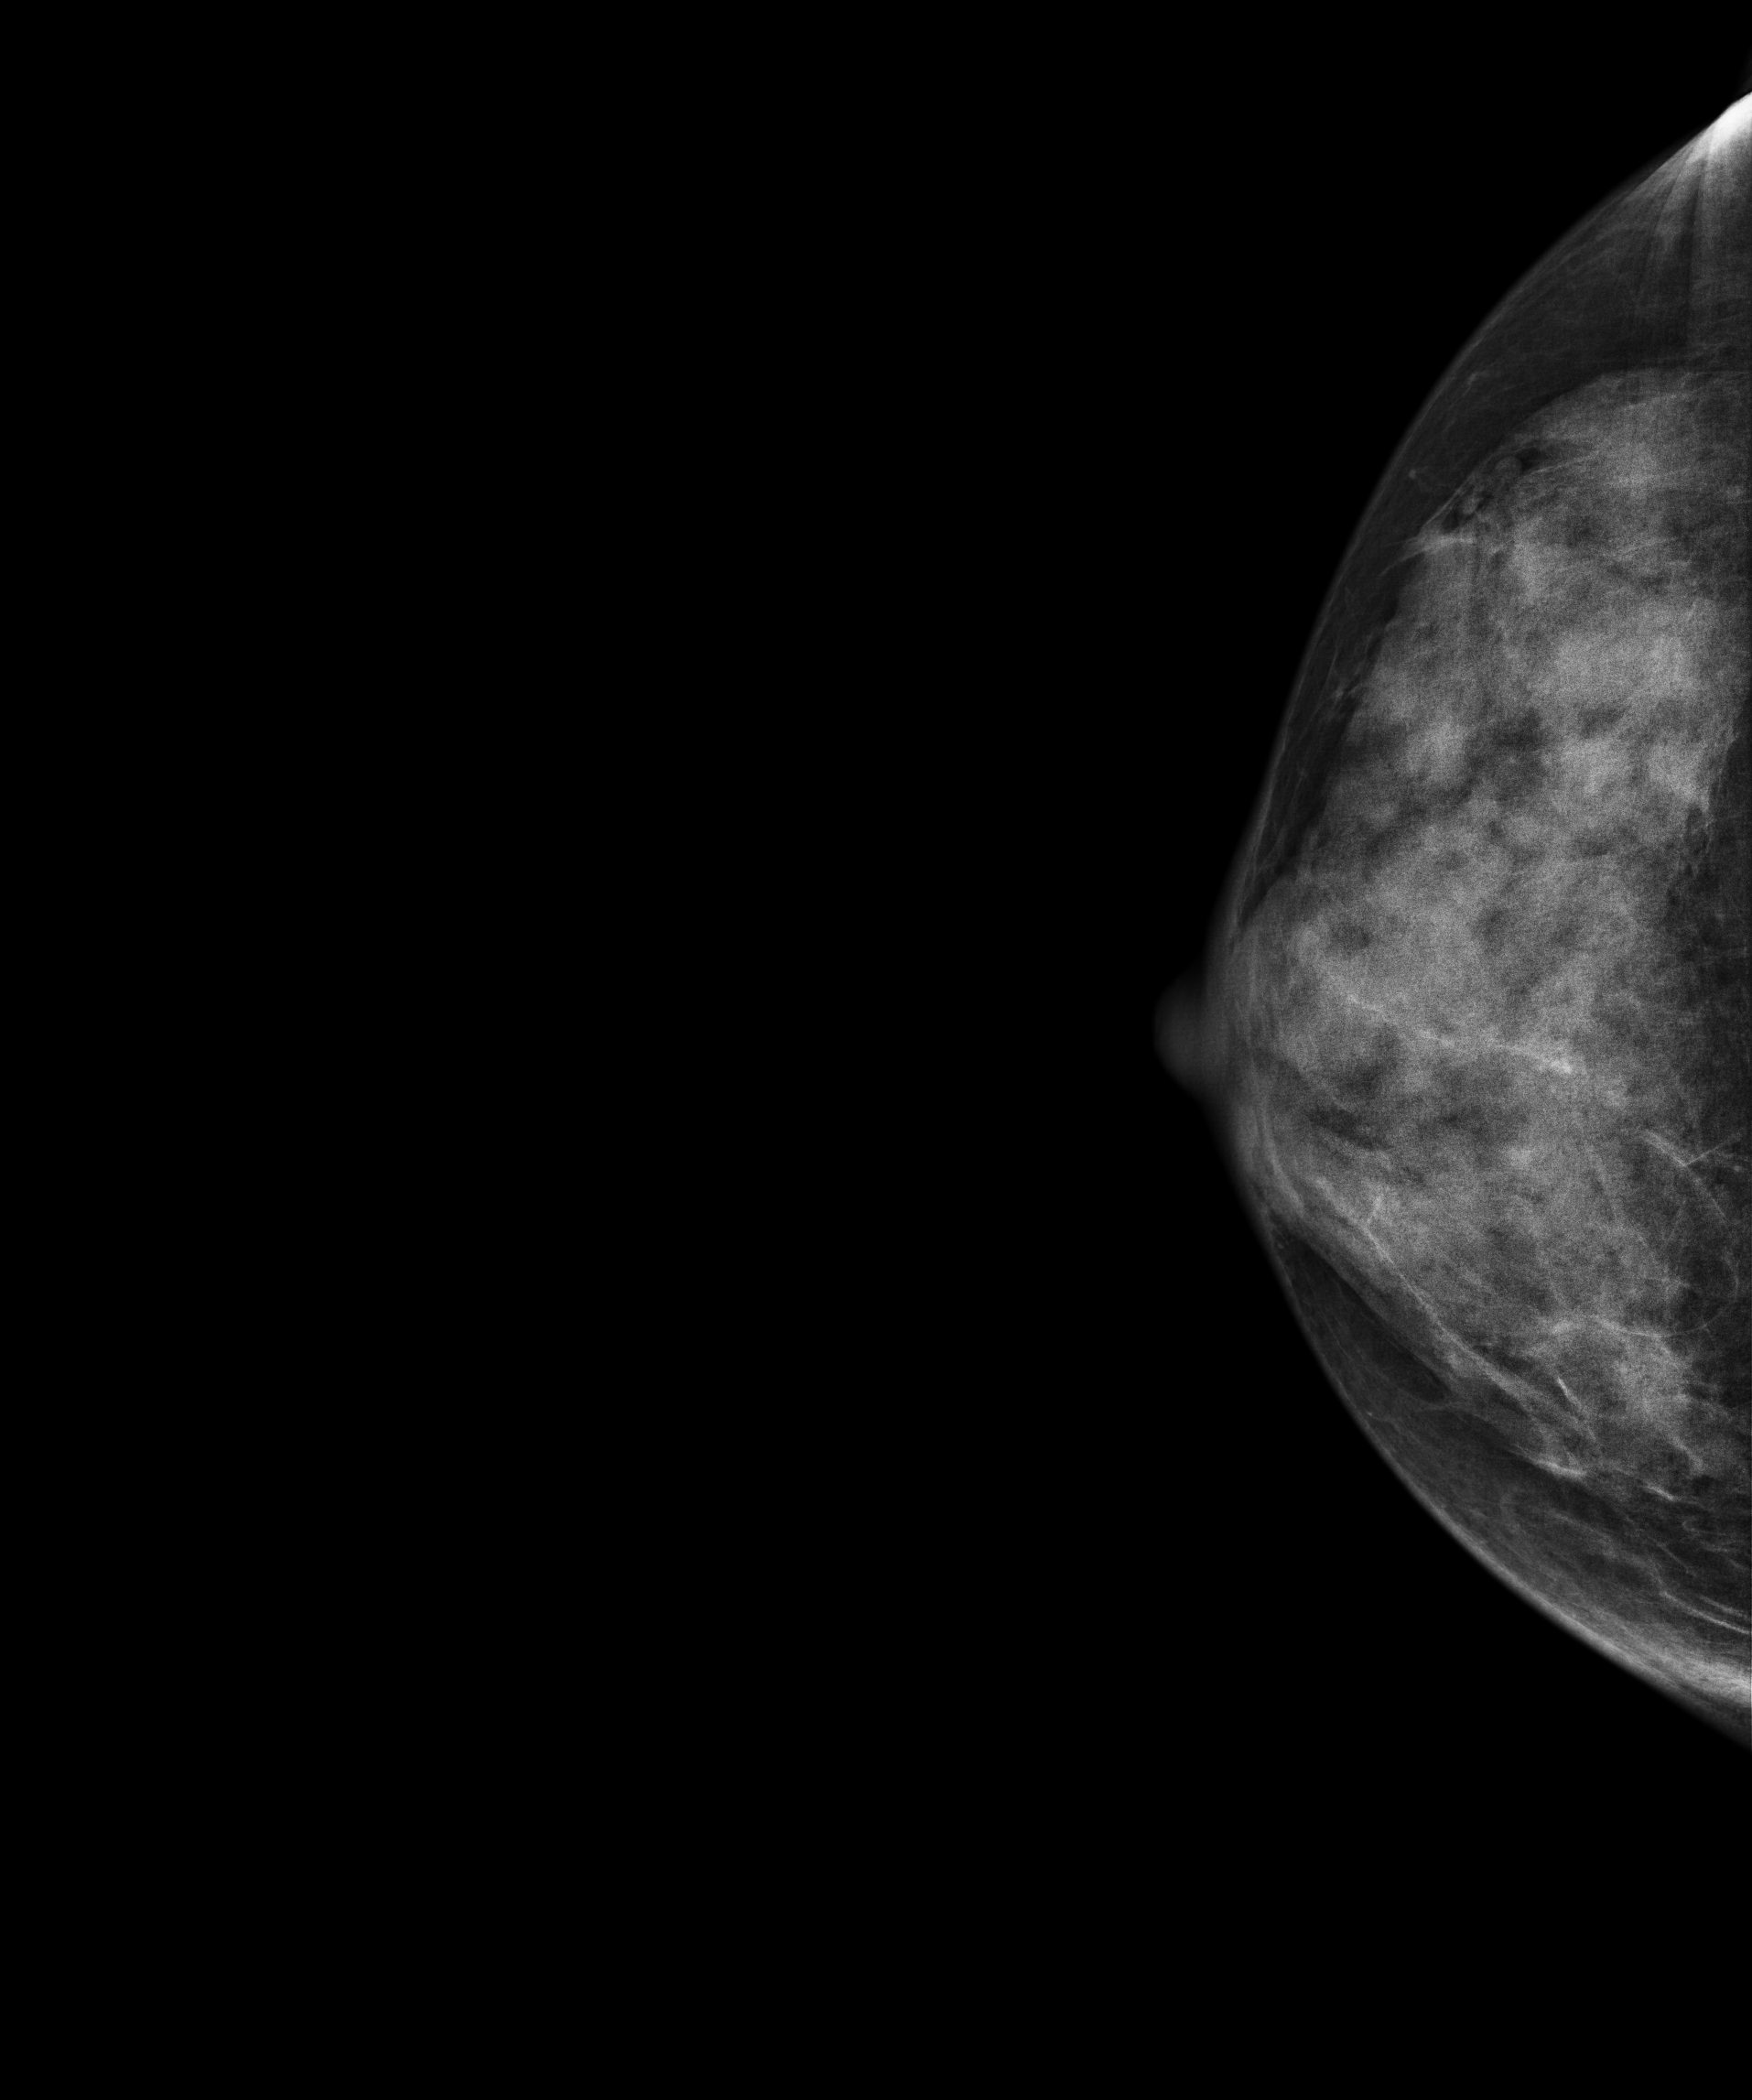
Mammogram — right cranio-caudal. 48-year-old patient.
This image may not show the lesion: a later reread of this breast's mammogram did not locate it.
This breast has a mass, pathology-confirmed benign.